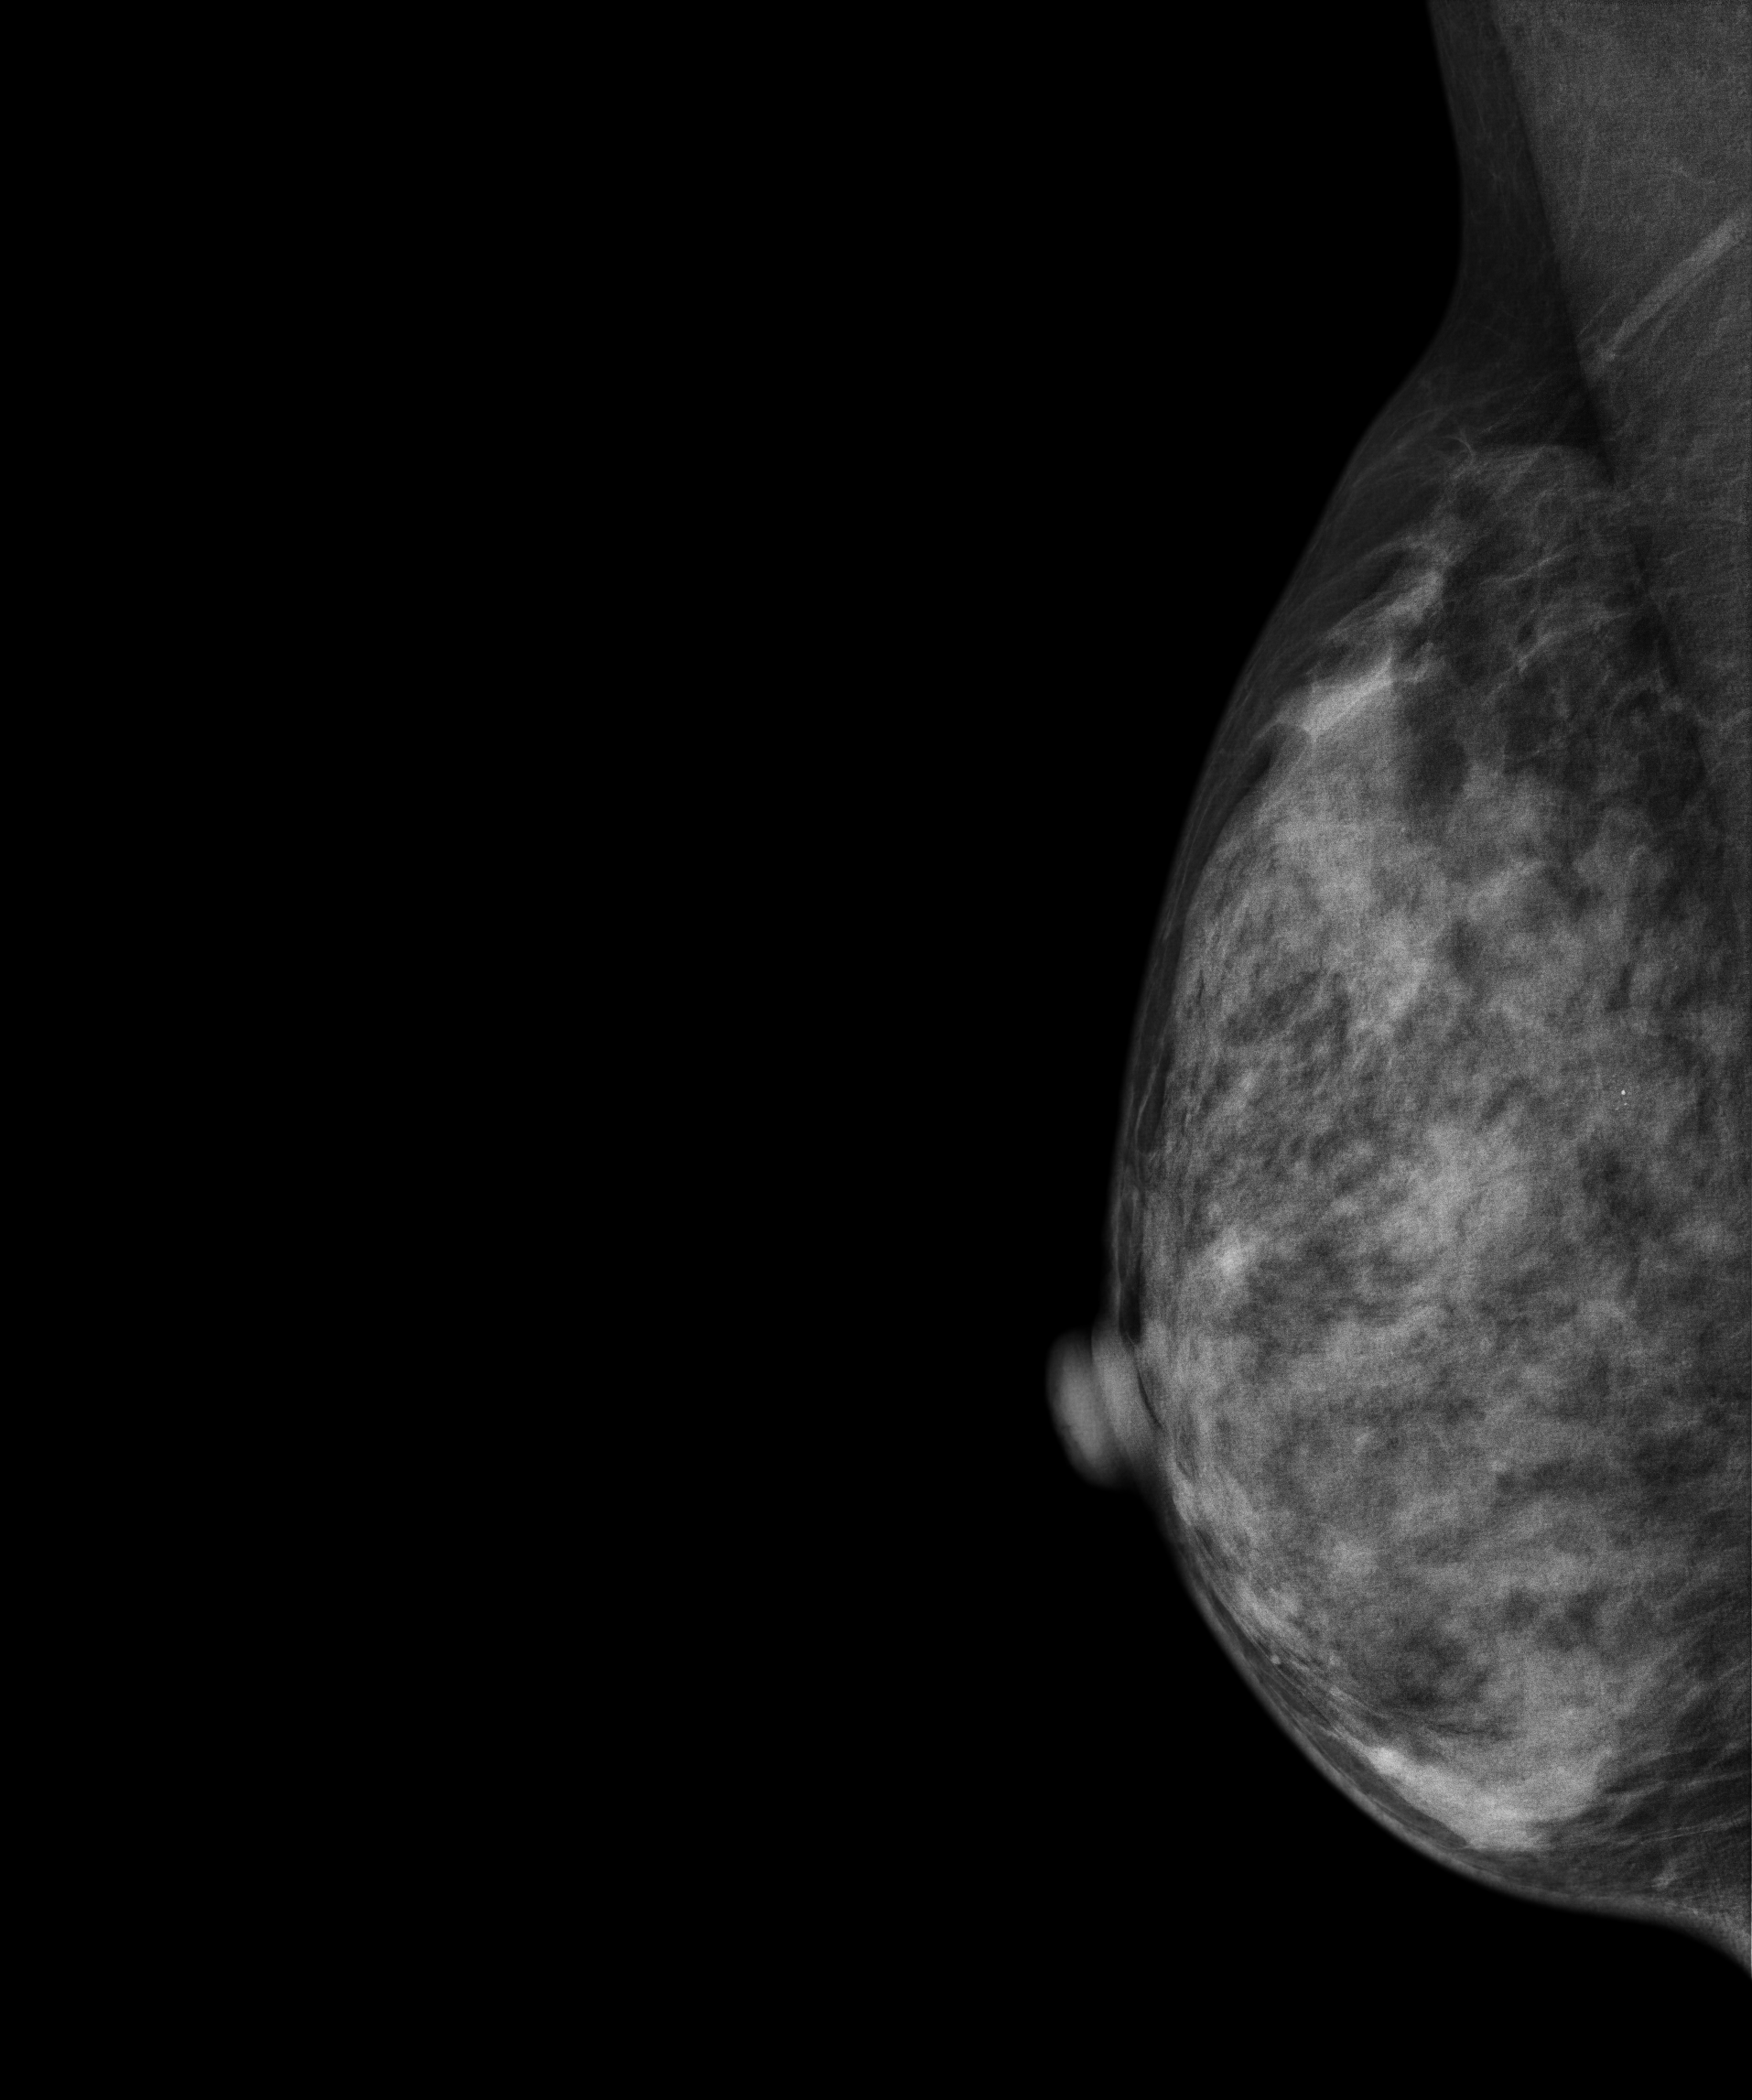
Right-breast mammogram, medio-lateral oblique. Patient age 43.
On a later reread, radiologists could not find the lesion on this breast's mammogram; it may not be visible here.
This breast has a mass and calcifications, pathology-confirmed benign.